Right-breast mammogram, medio-lateral oblique. 42 y/o patient.
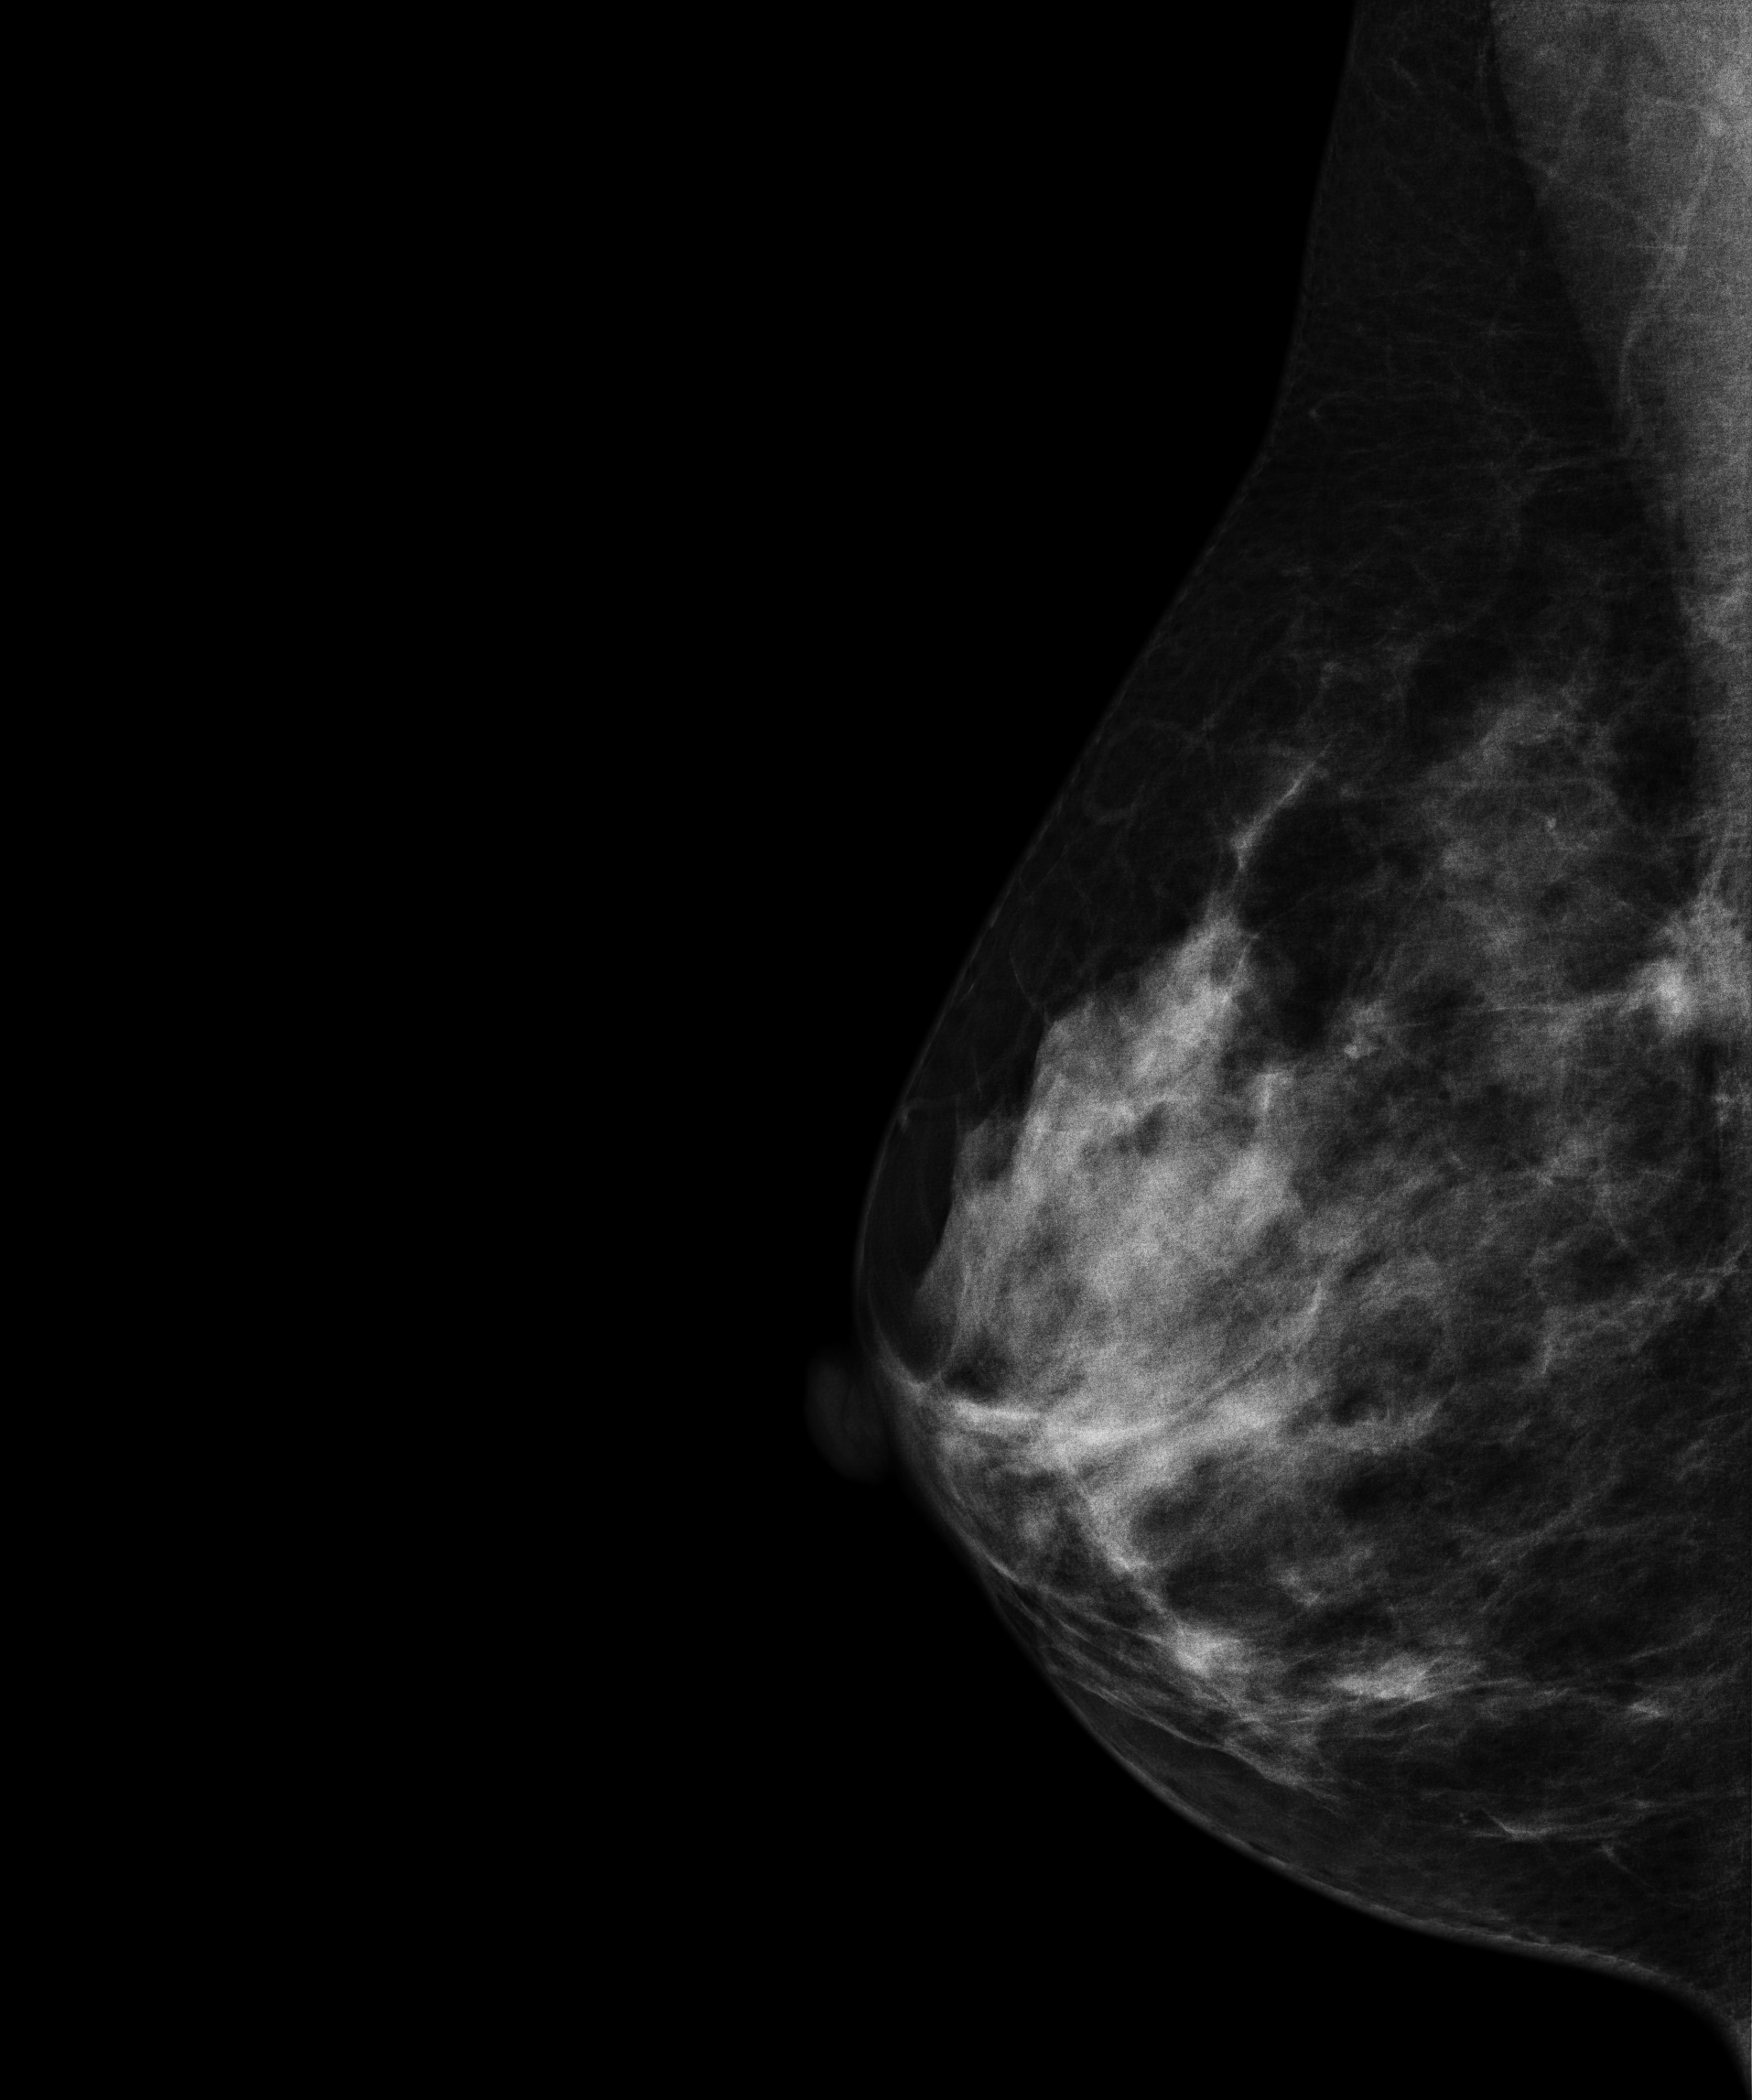
This breast has a mass, biopsy-proven malignant. Molecular subtype: luminal B.